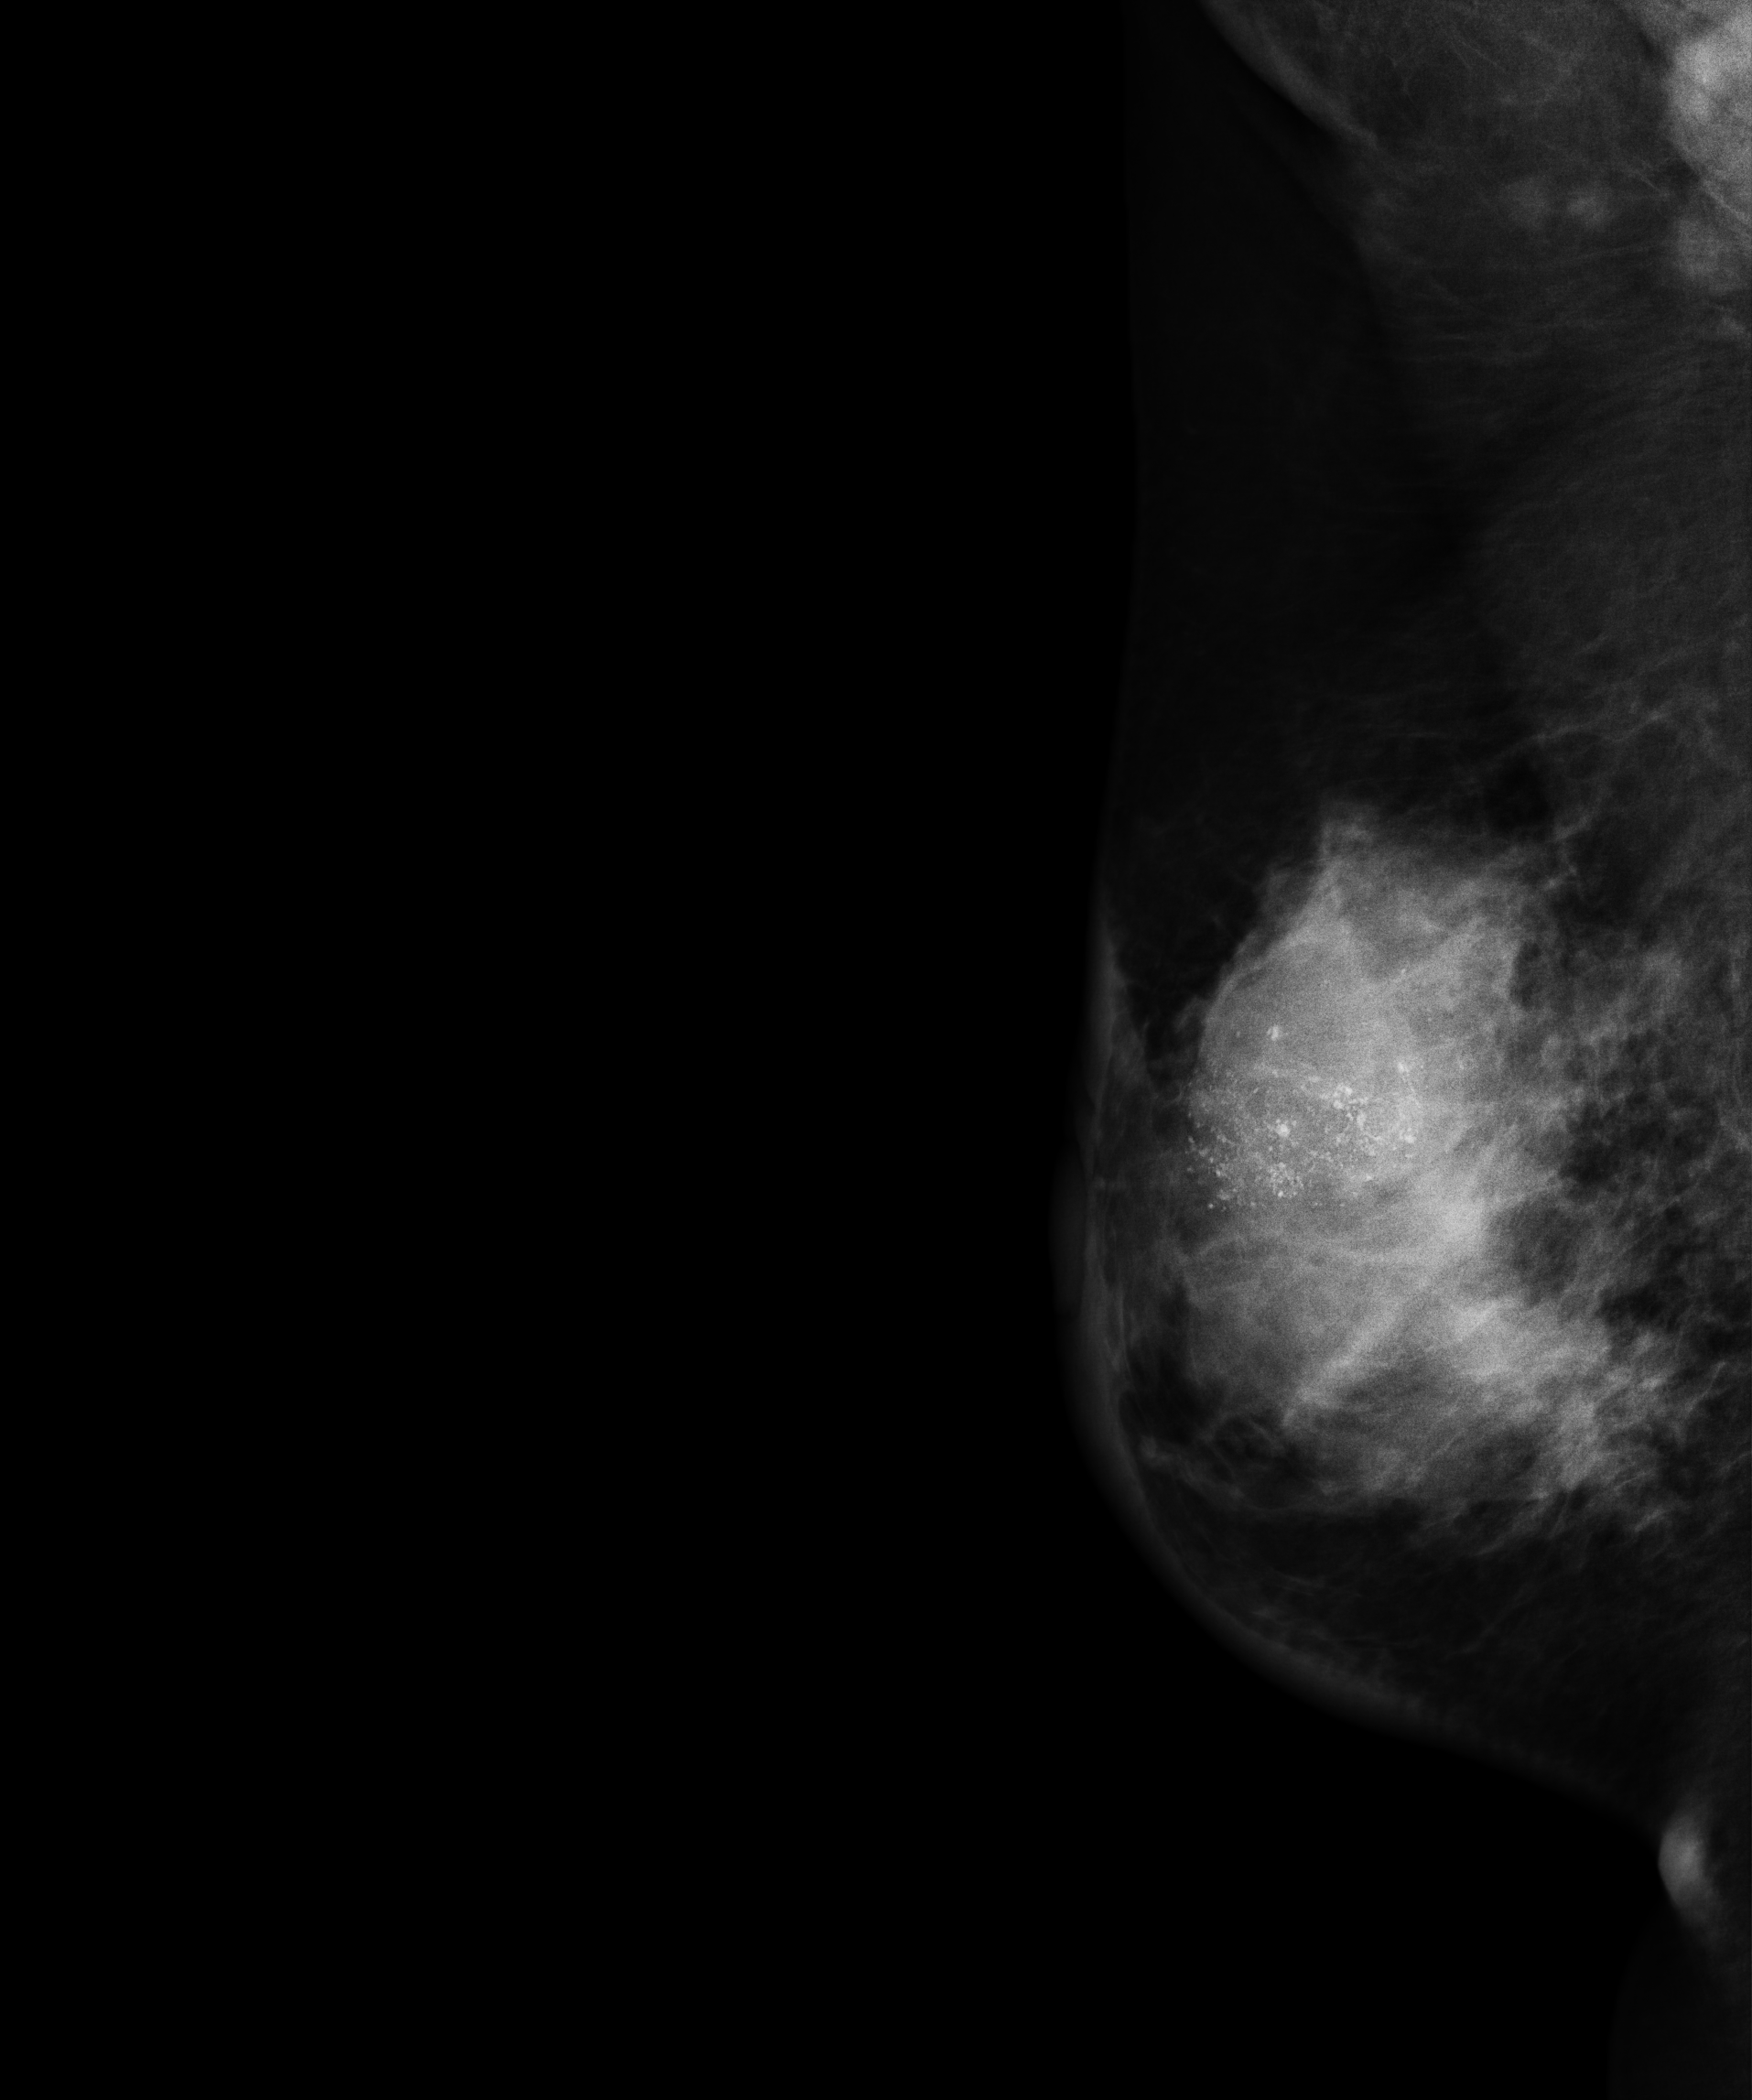
Digital mammography. Right breast, cranio-caudal projection. Patient age 37.
This breast has calcifications, pathology-confirmed malignant.